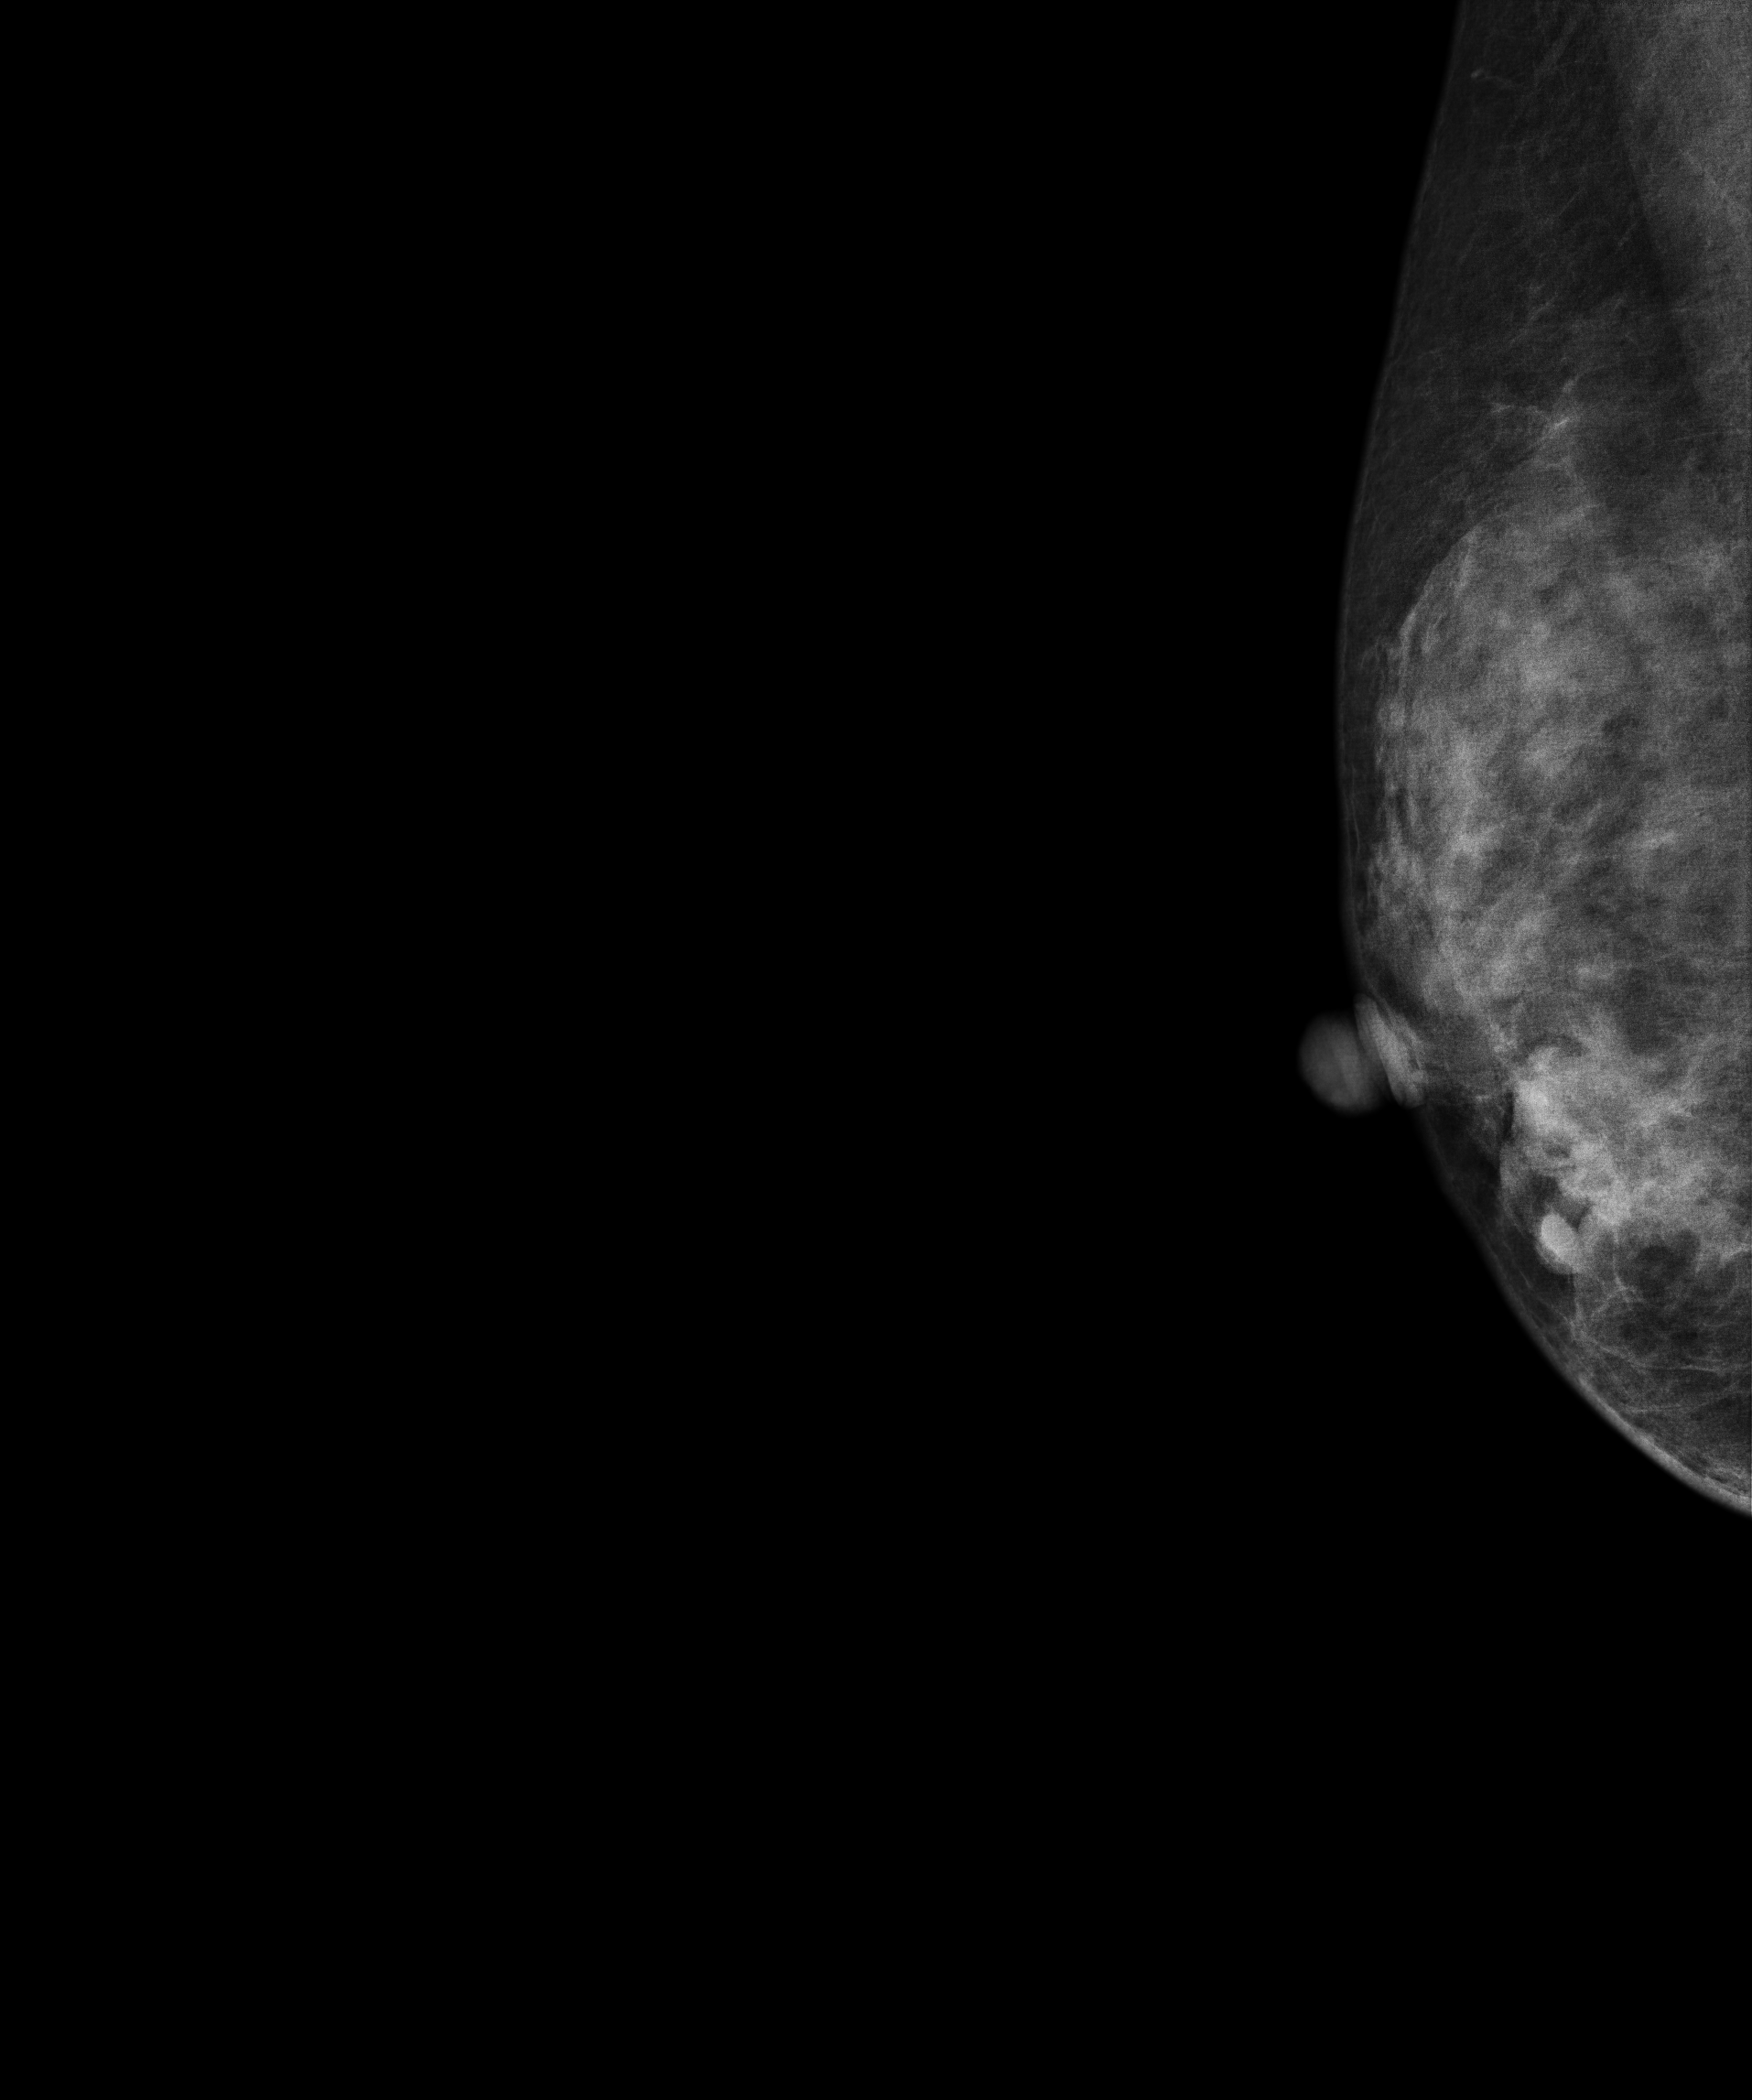
Mammogram — right MLO. Patient age 48.
This breast has a mass, histologically confirmed malignant. Molecular subtype: luminal A.